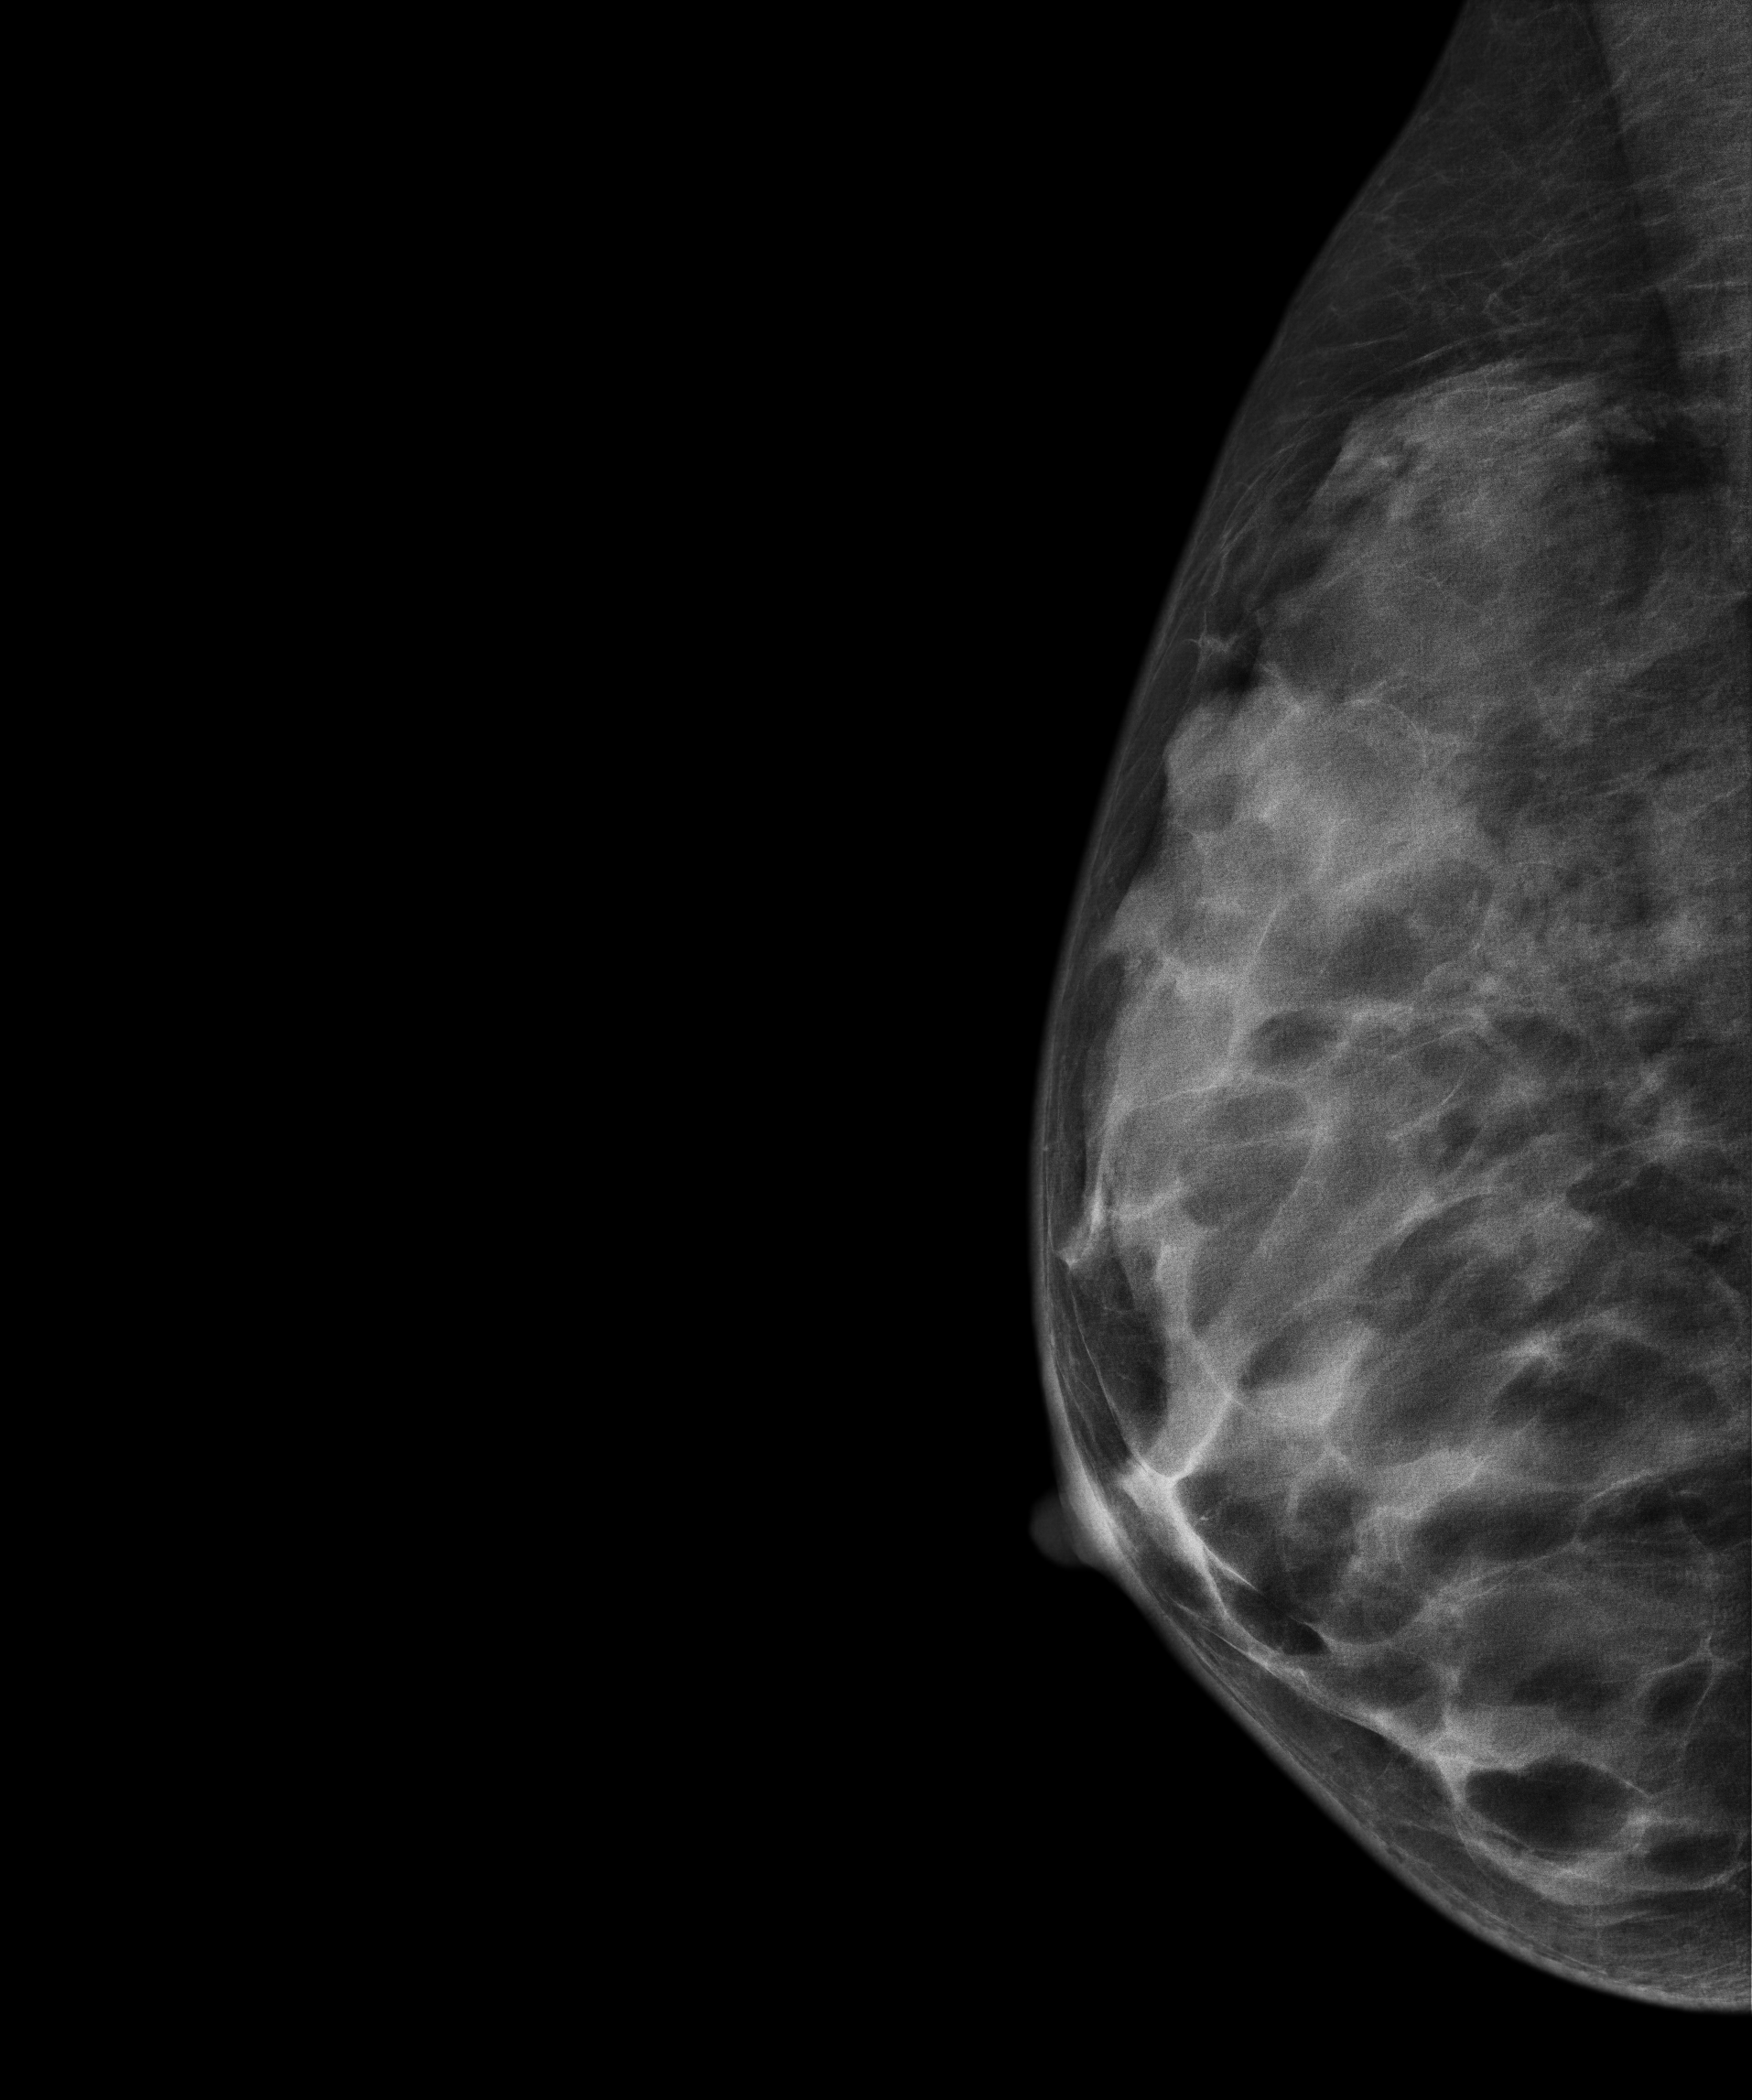
Digital mammography. Right breast, MLO projection. 40 y/o patient.
Contralateral breast — no documented abnormality on this side.